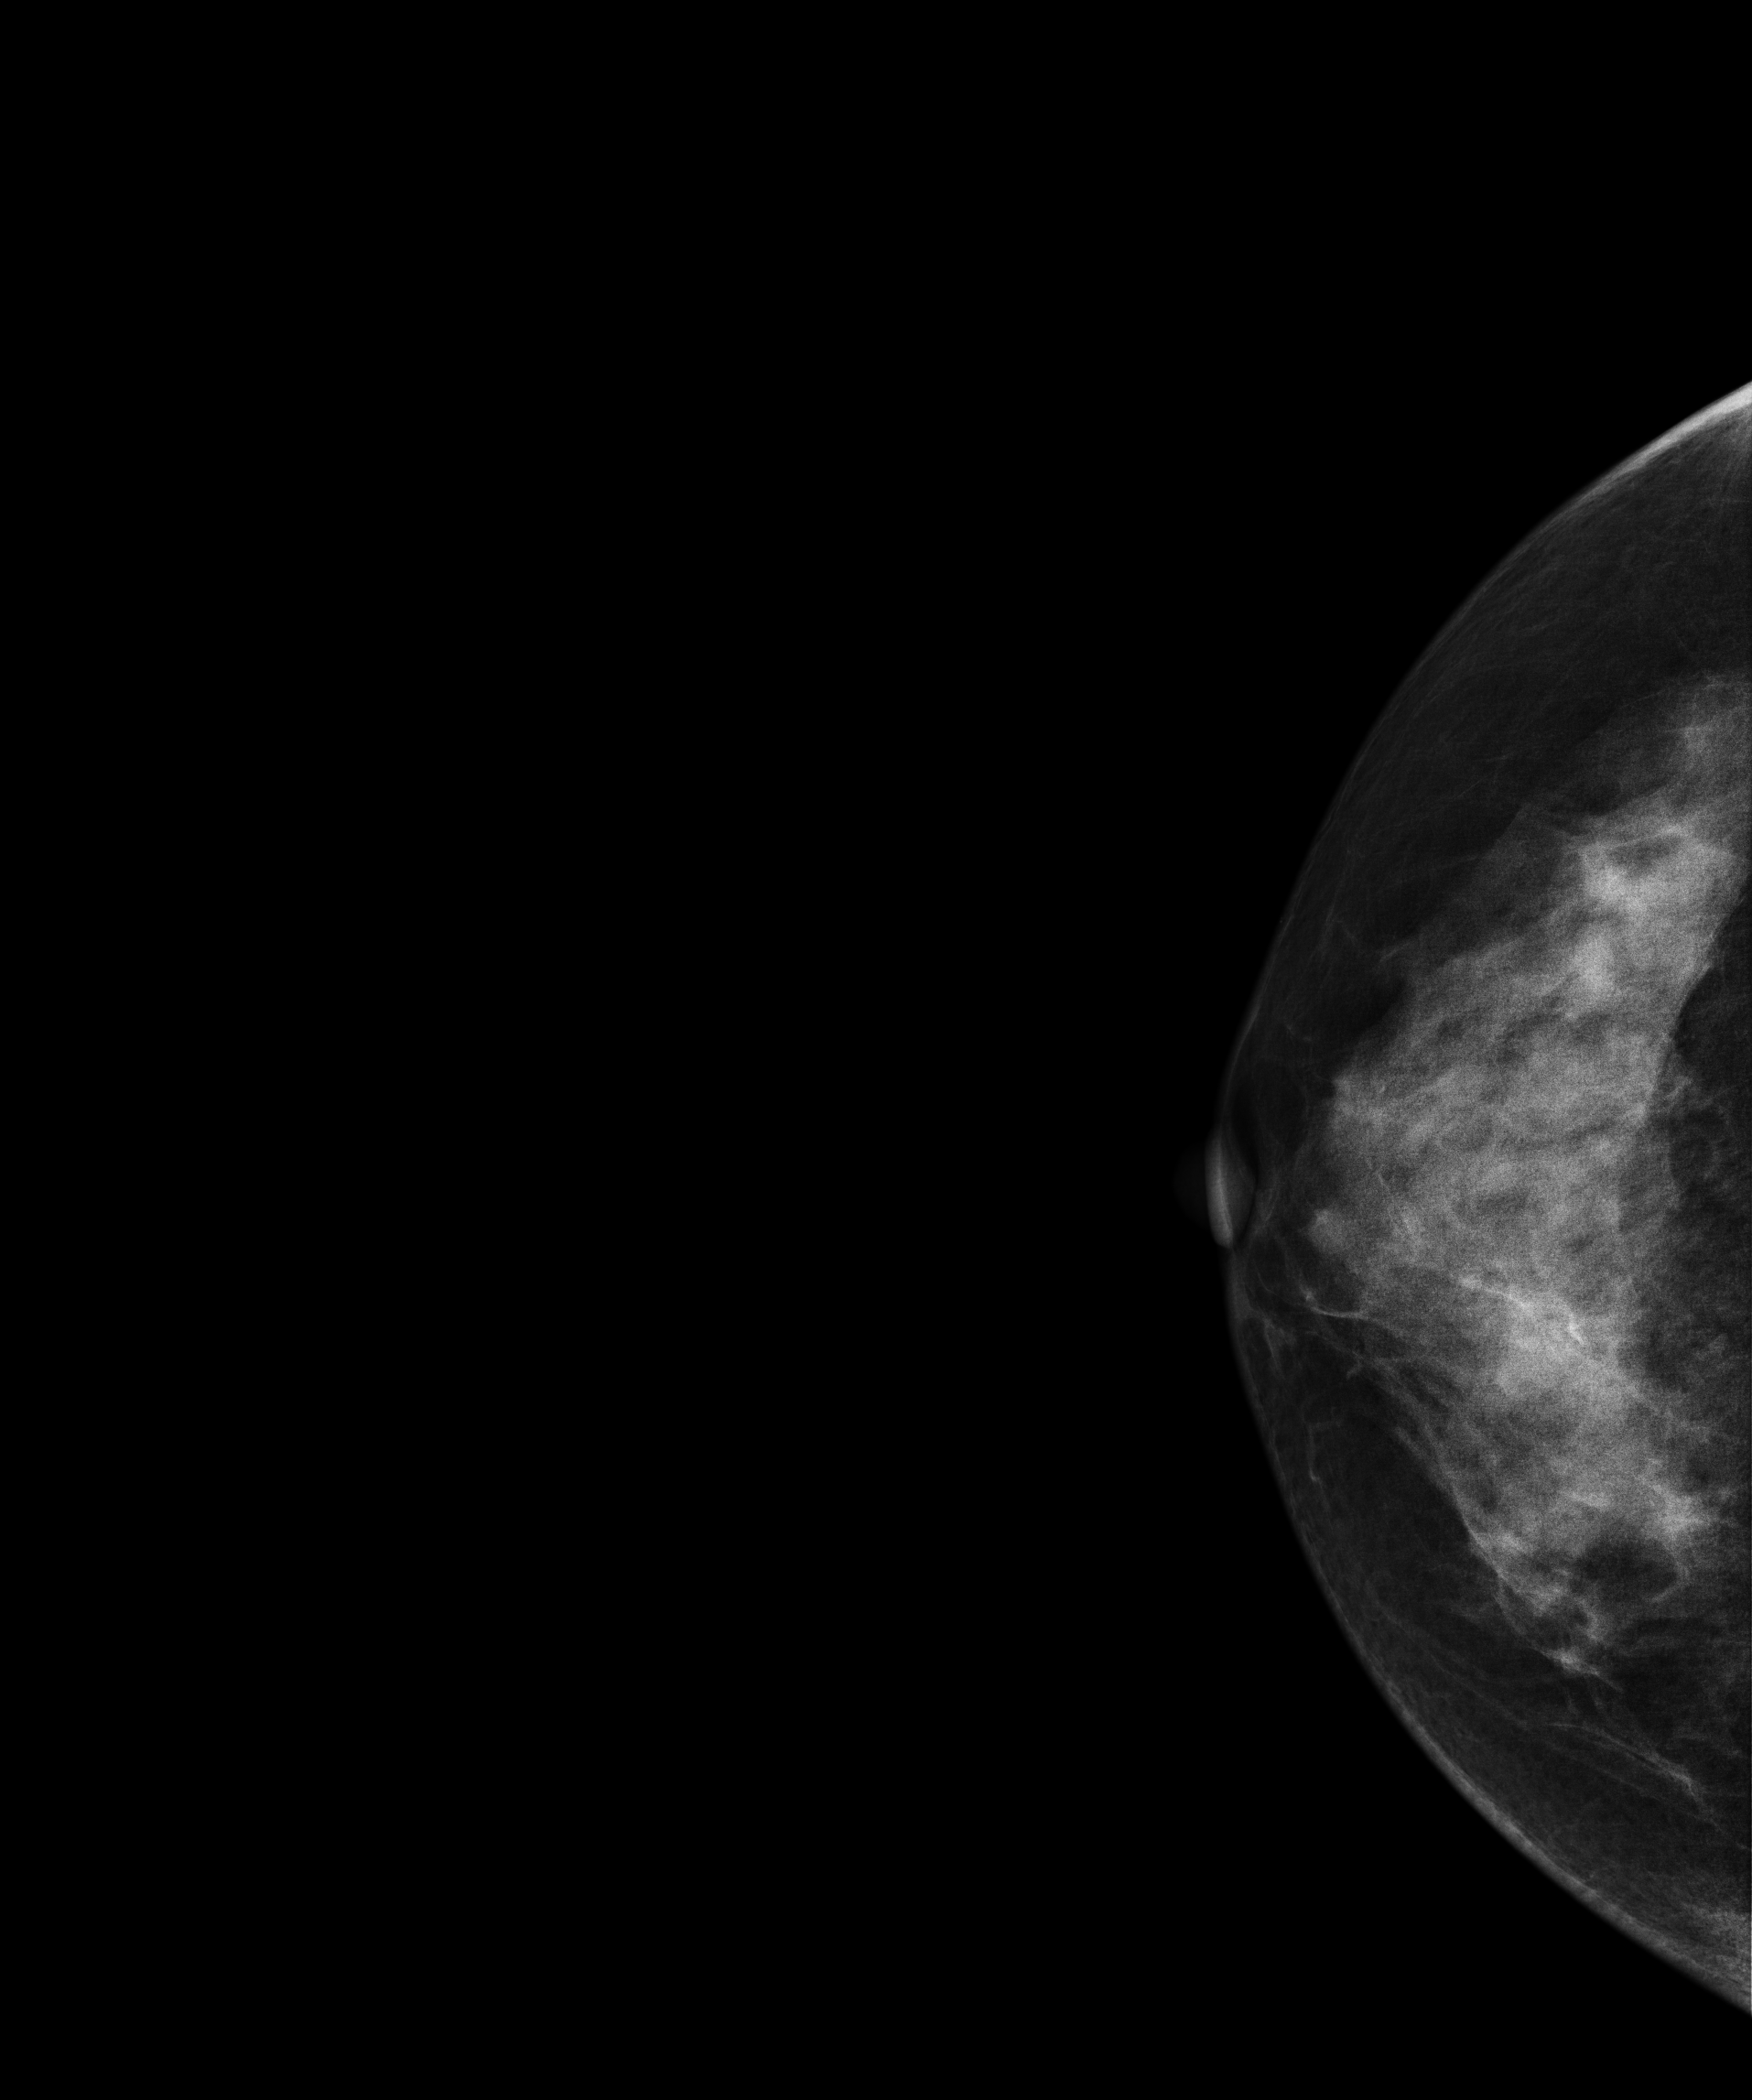
Mammogram — right CC. 49-year-old patient.
Contralateral breast — no documented abnormality on this side.